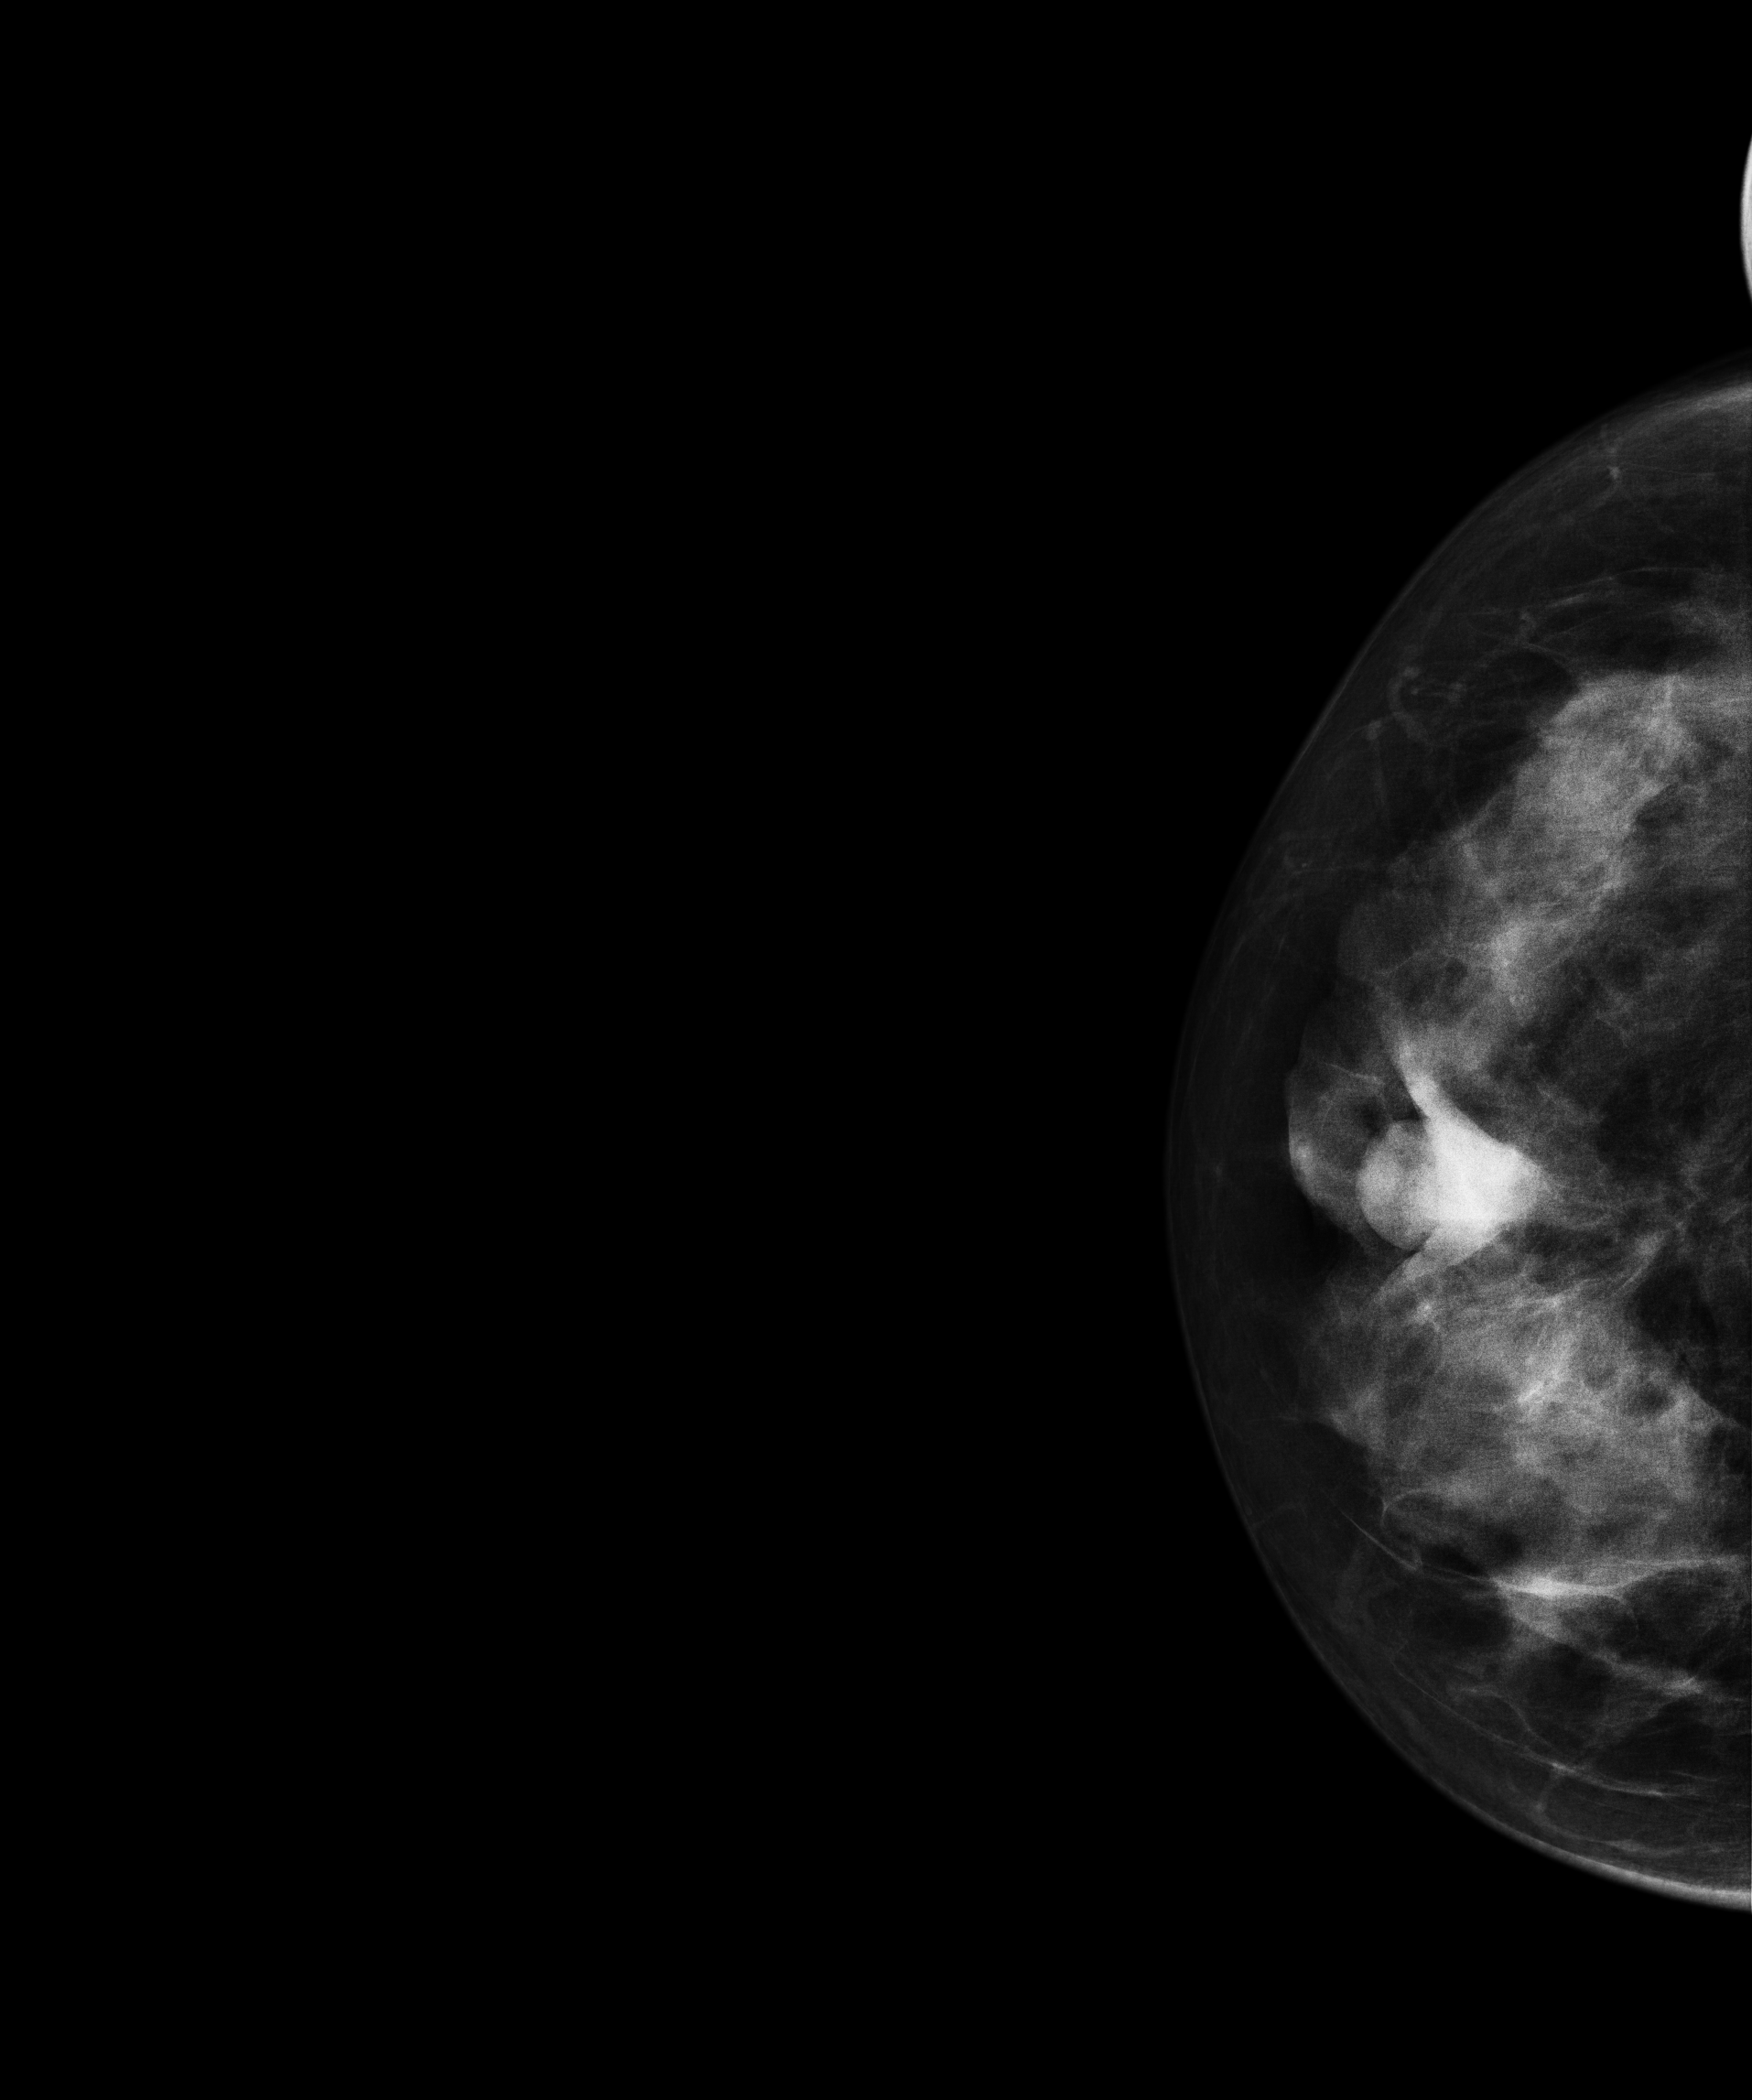
Cranio-caudal mammogram of the right breast. Patient age 48.
This breast has a mass, biopsy-confirmed malignant. Molecular subtype: luminal B.